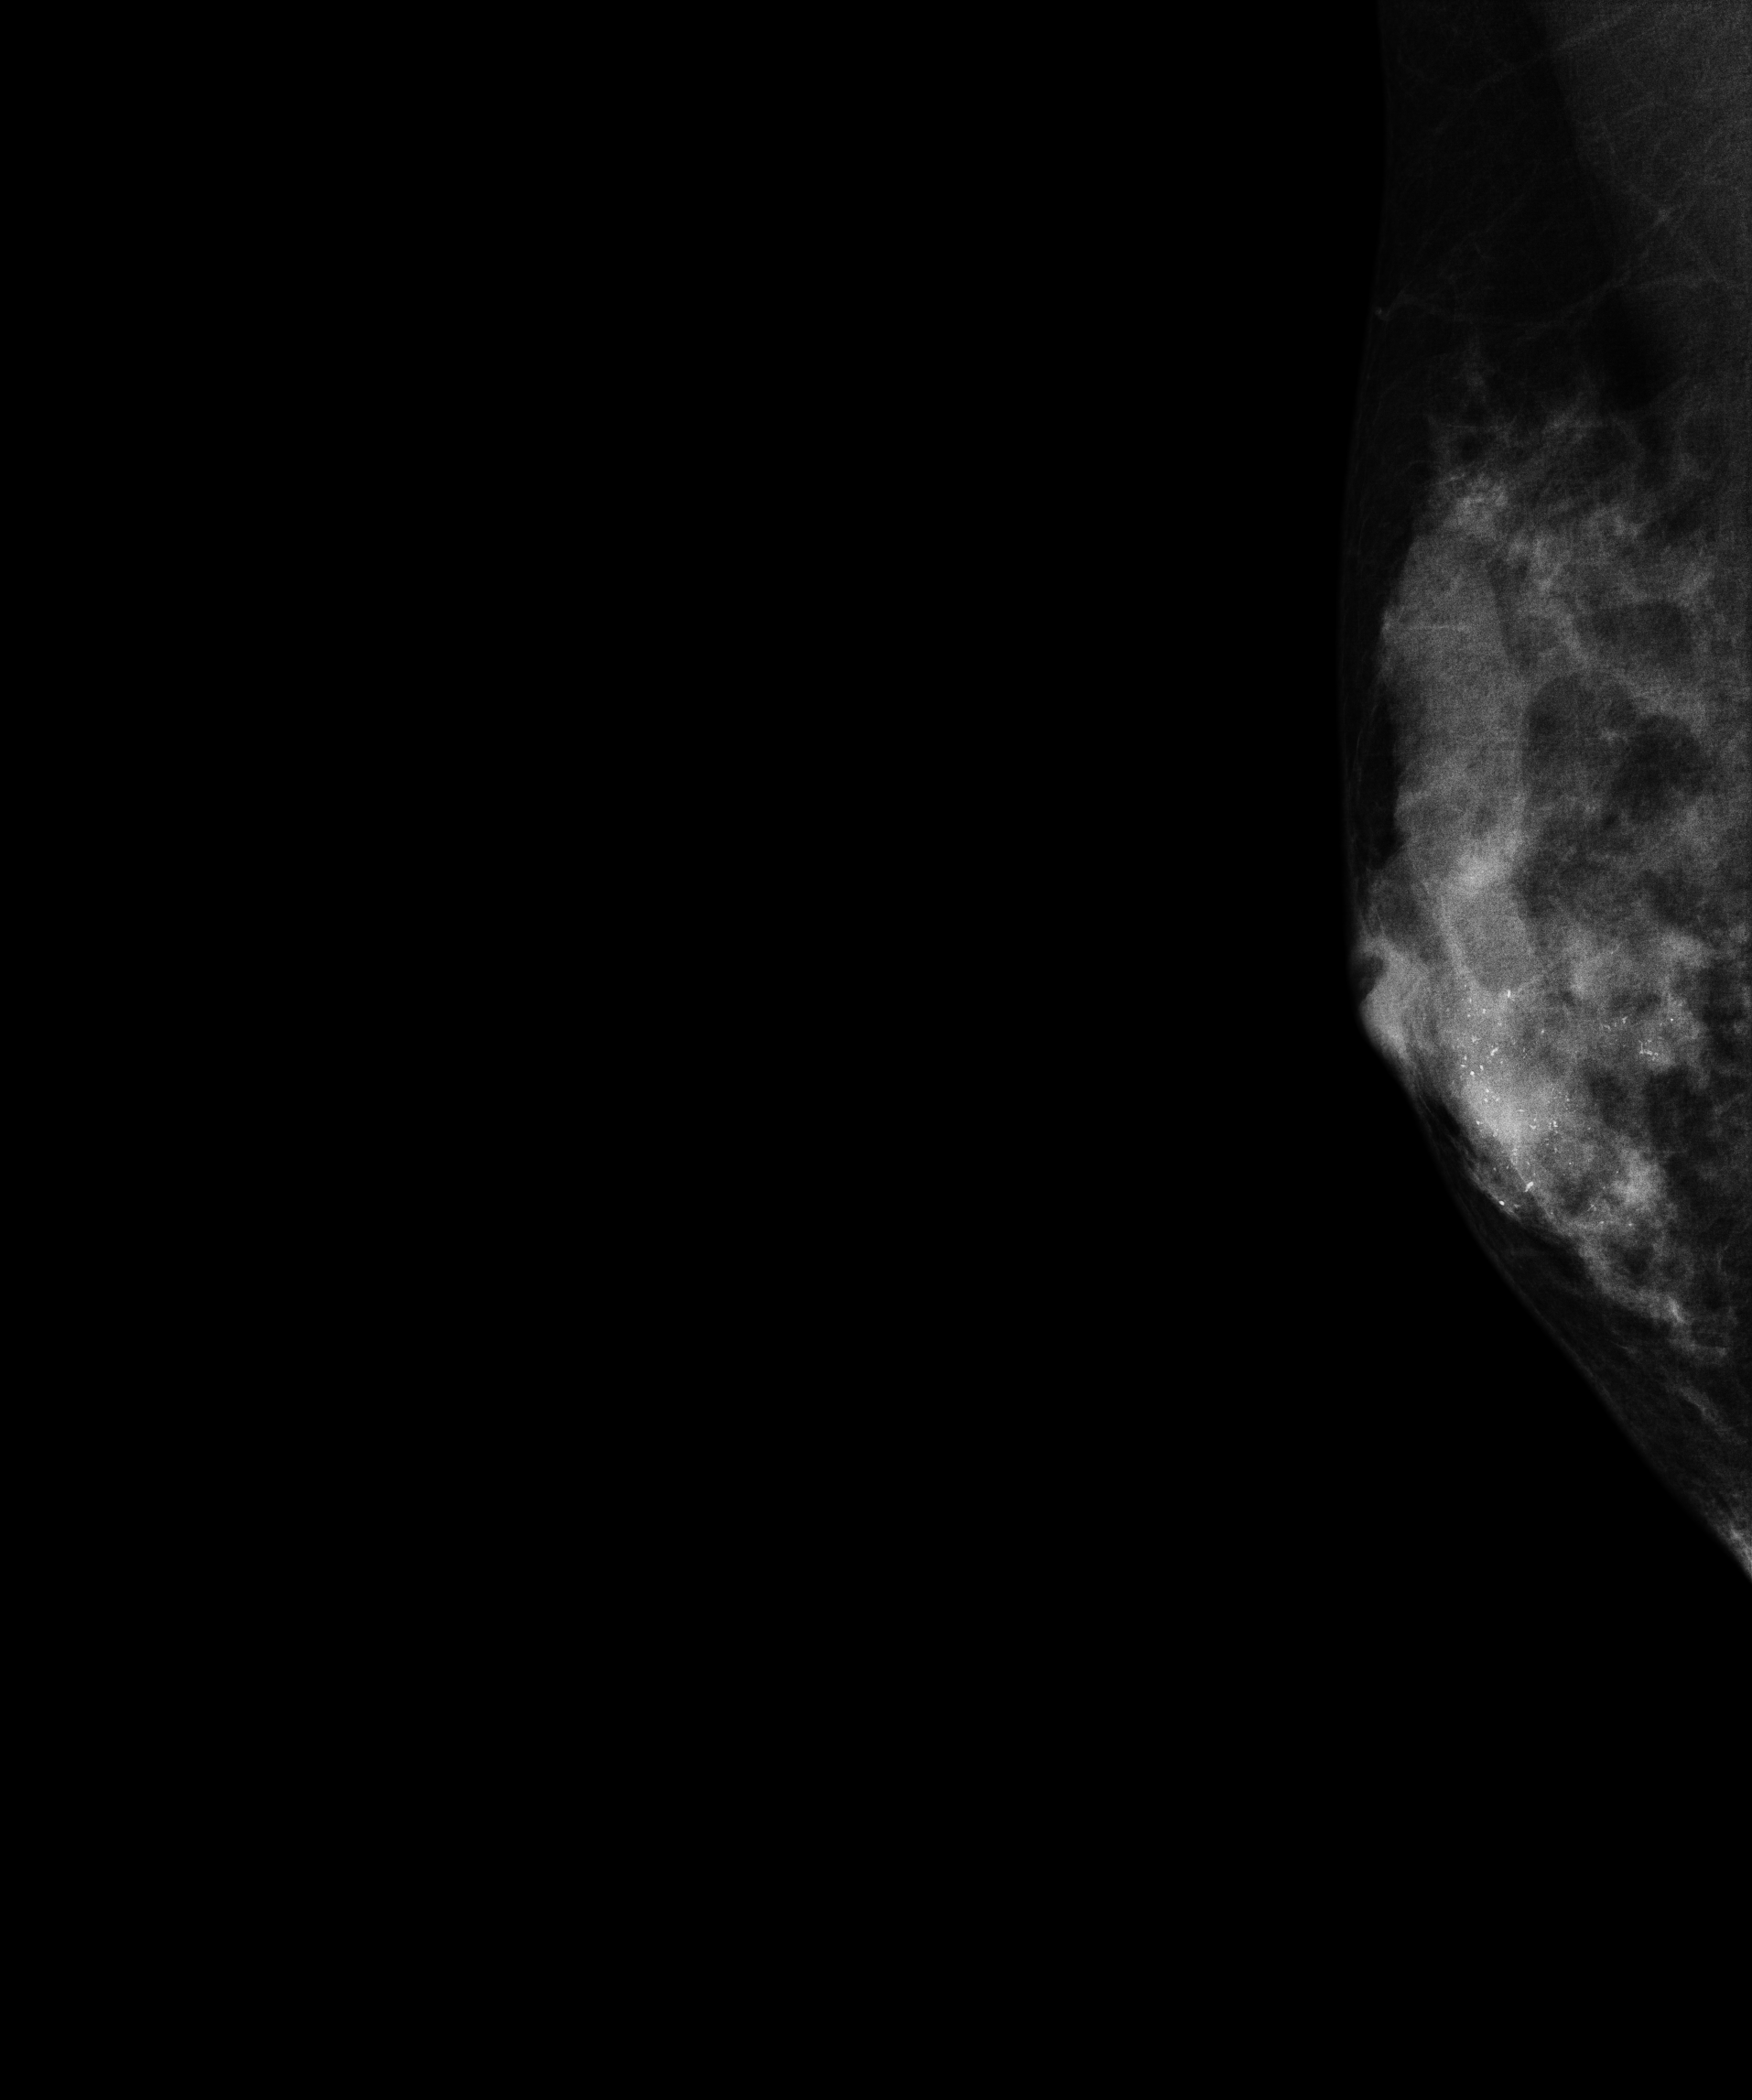
MLO mammogram of the right breast. 32-year-old patient.
This breast has a mass and calcifications, pathology-confirmed malignant.